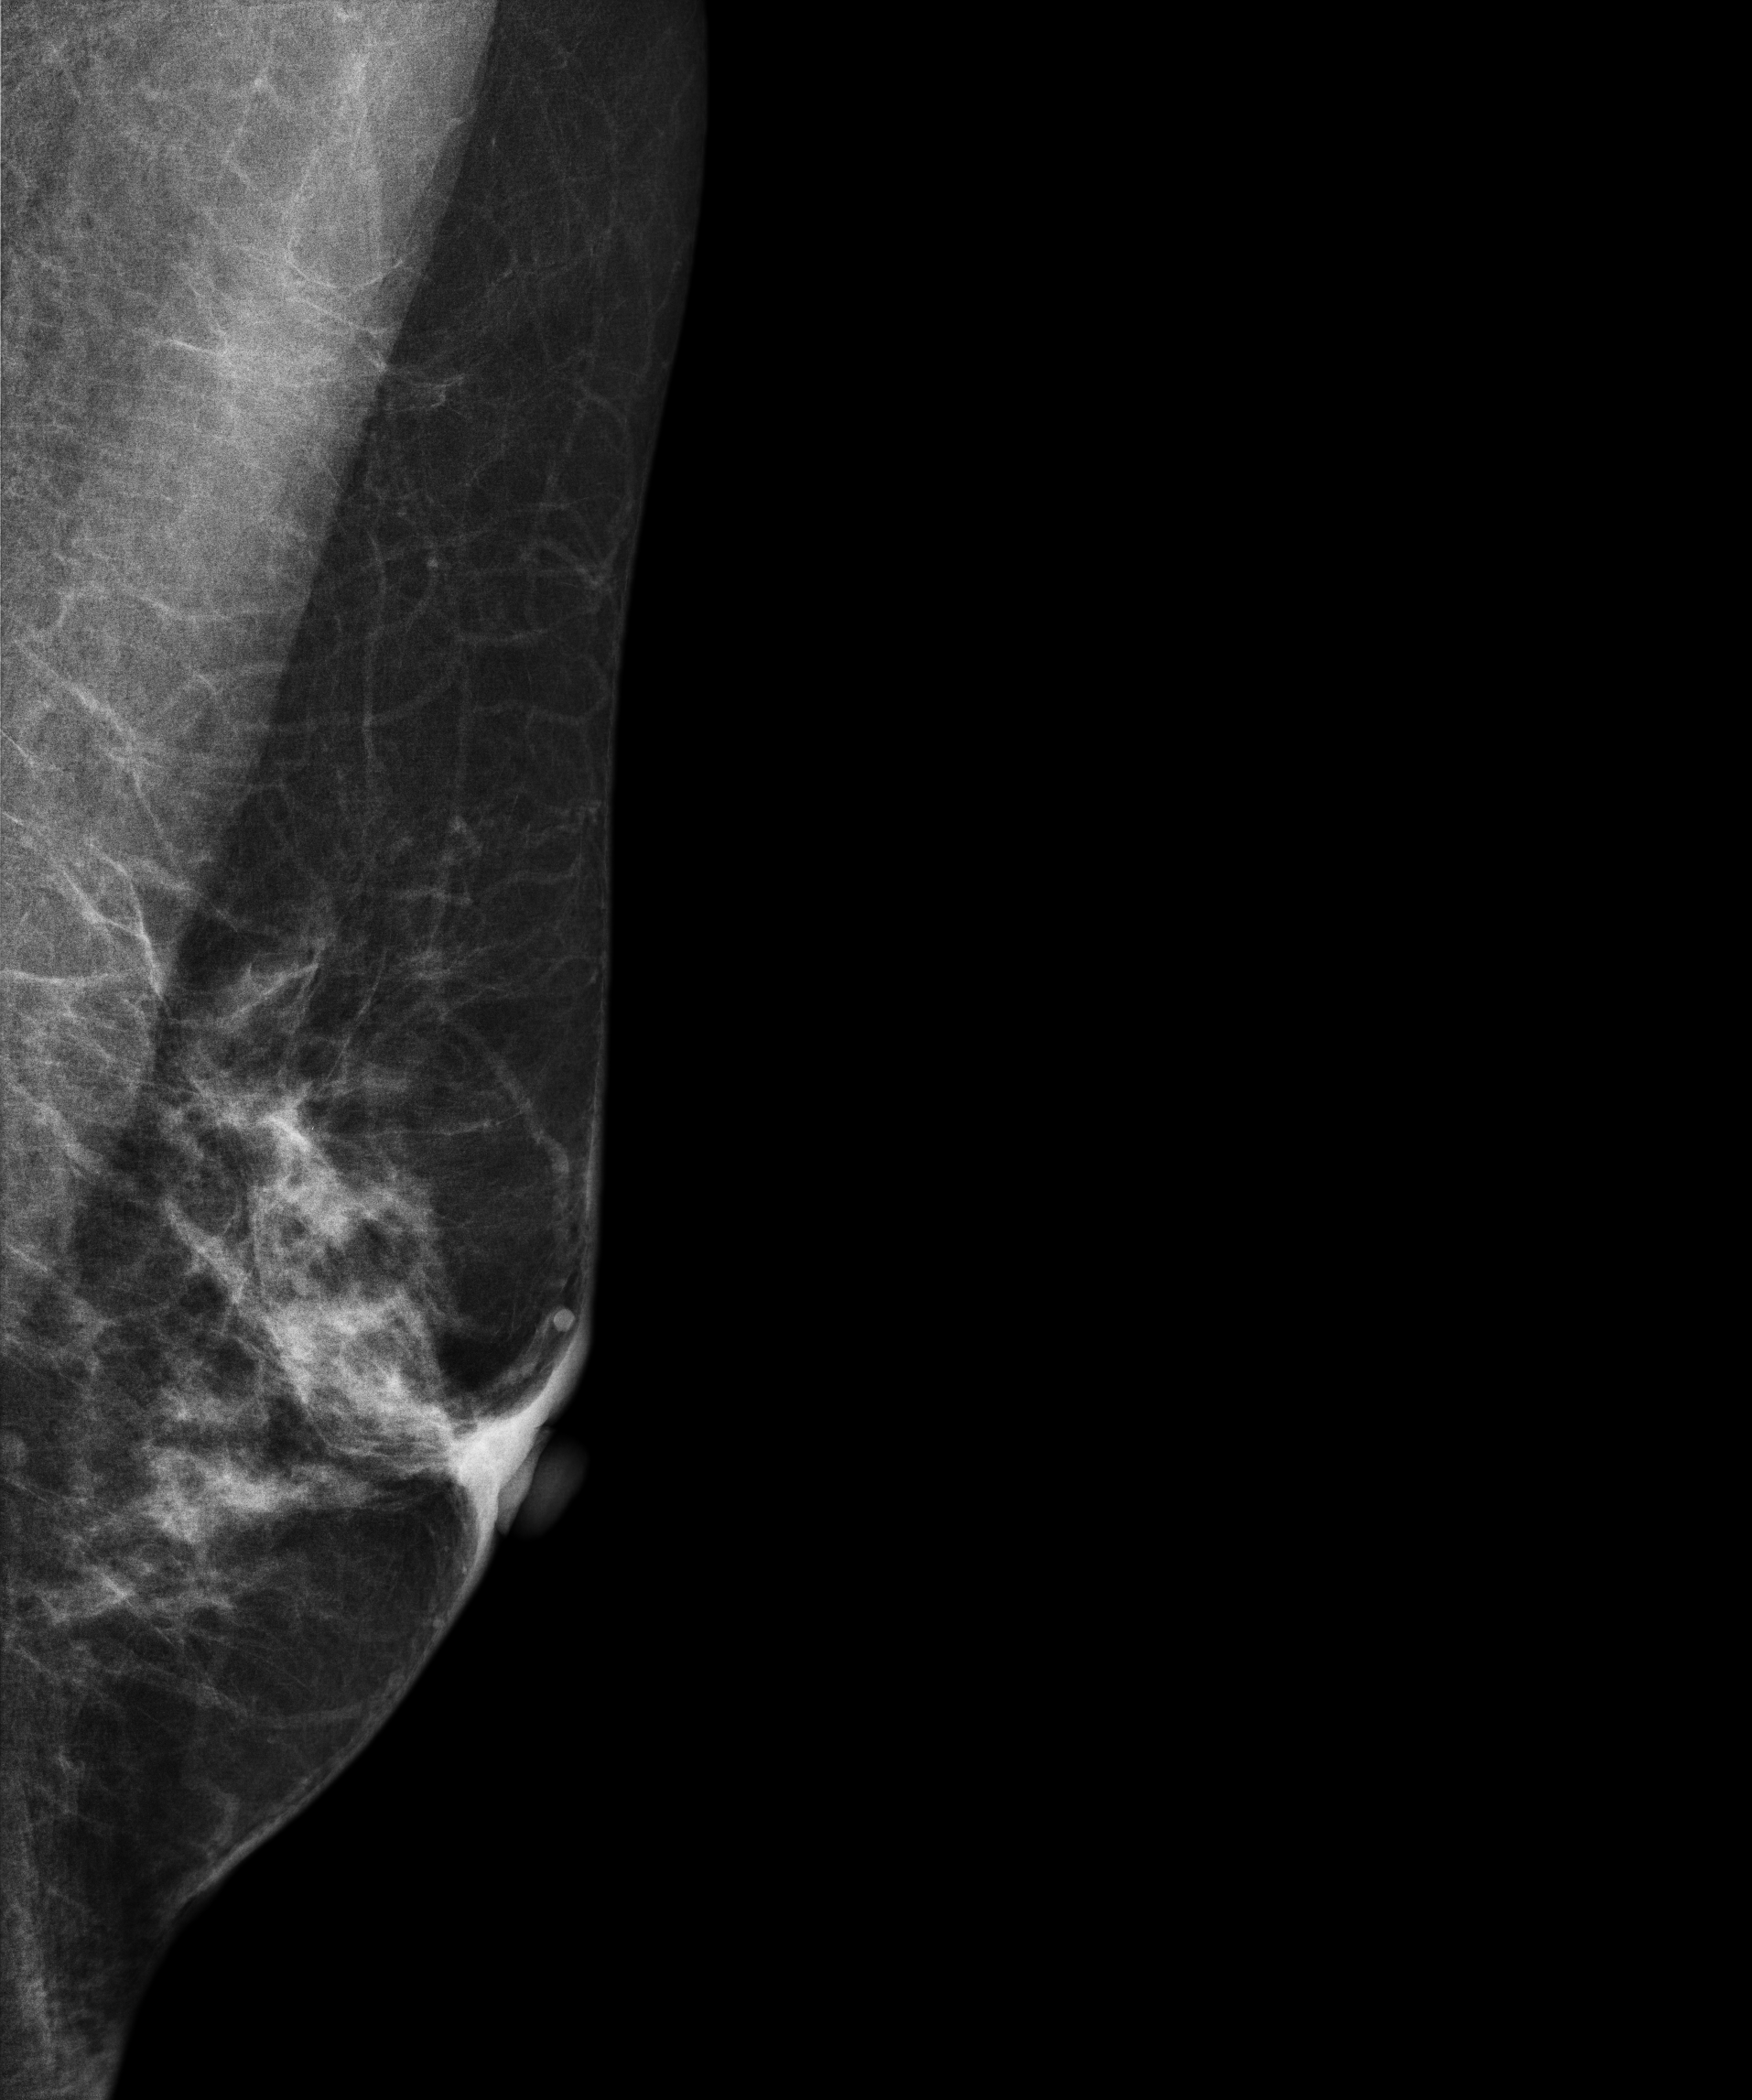
Mammogram, left breast, MLO view. 56-year-old patient.
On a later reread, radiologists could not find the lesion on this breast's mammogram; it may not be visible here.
This breast has a mass, pathology-confirmed benign.